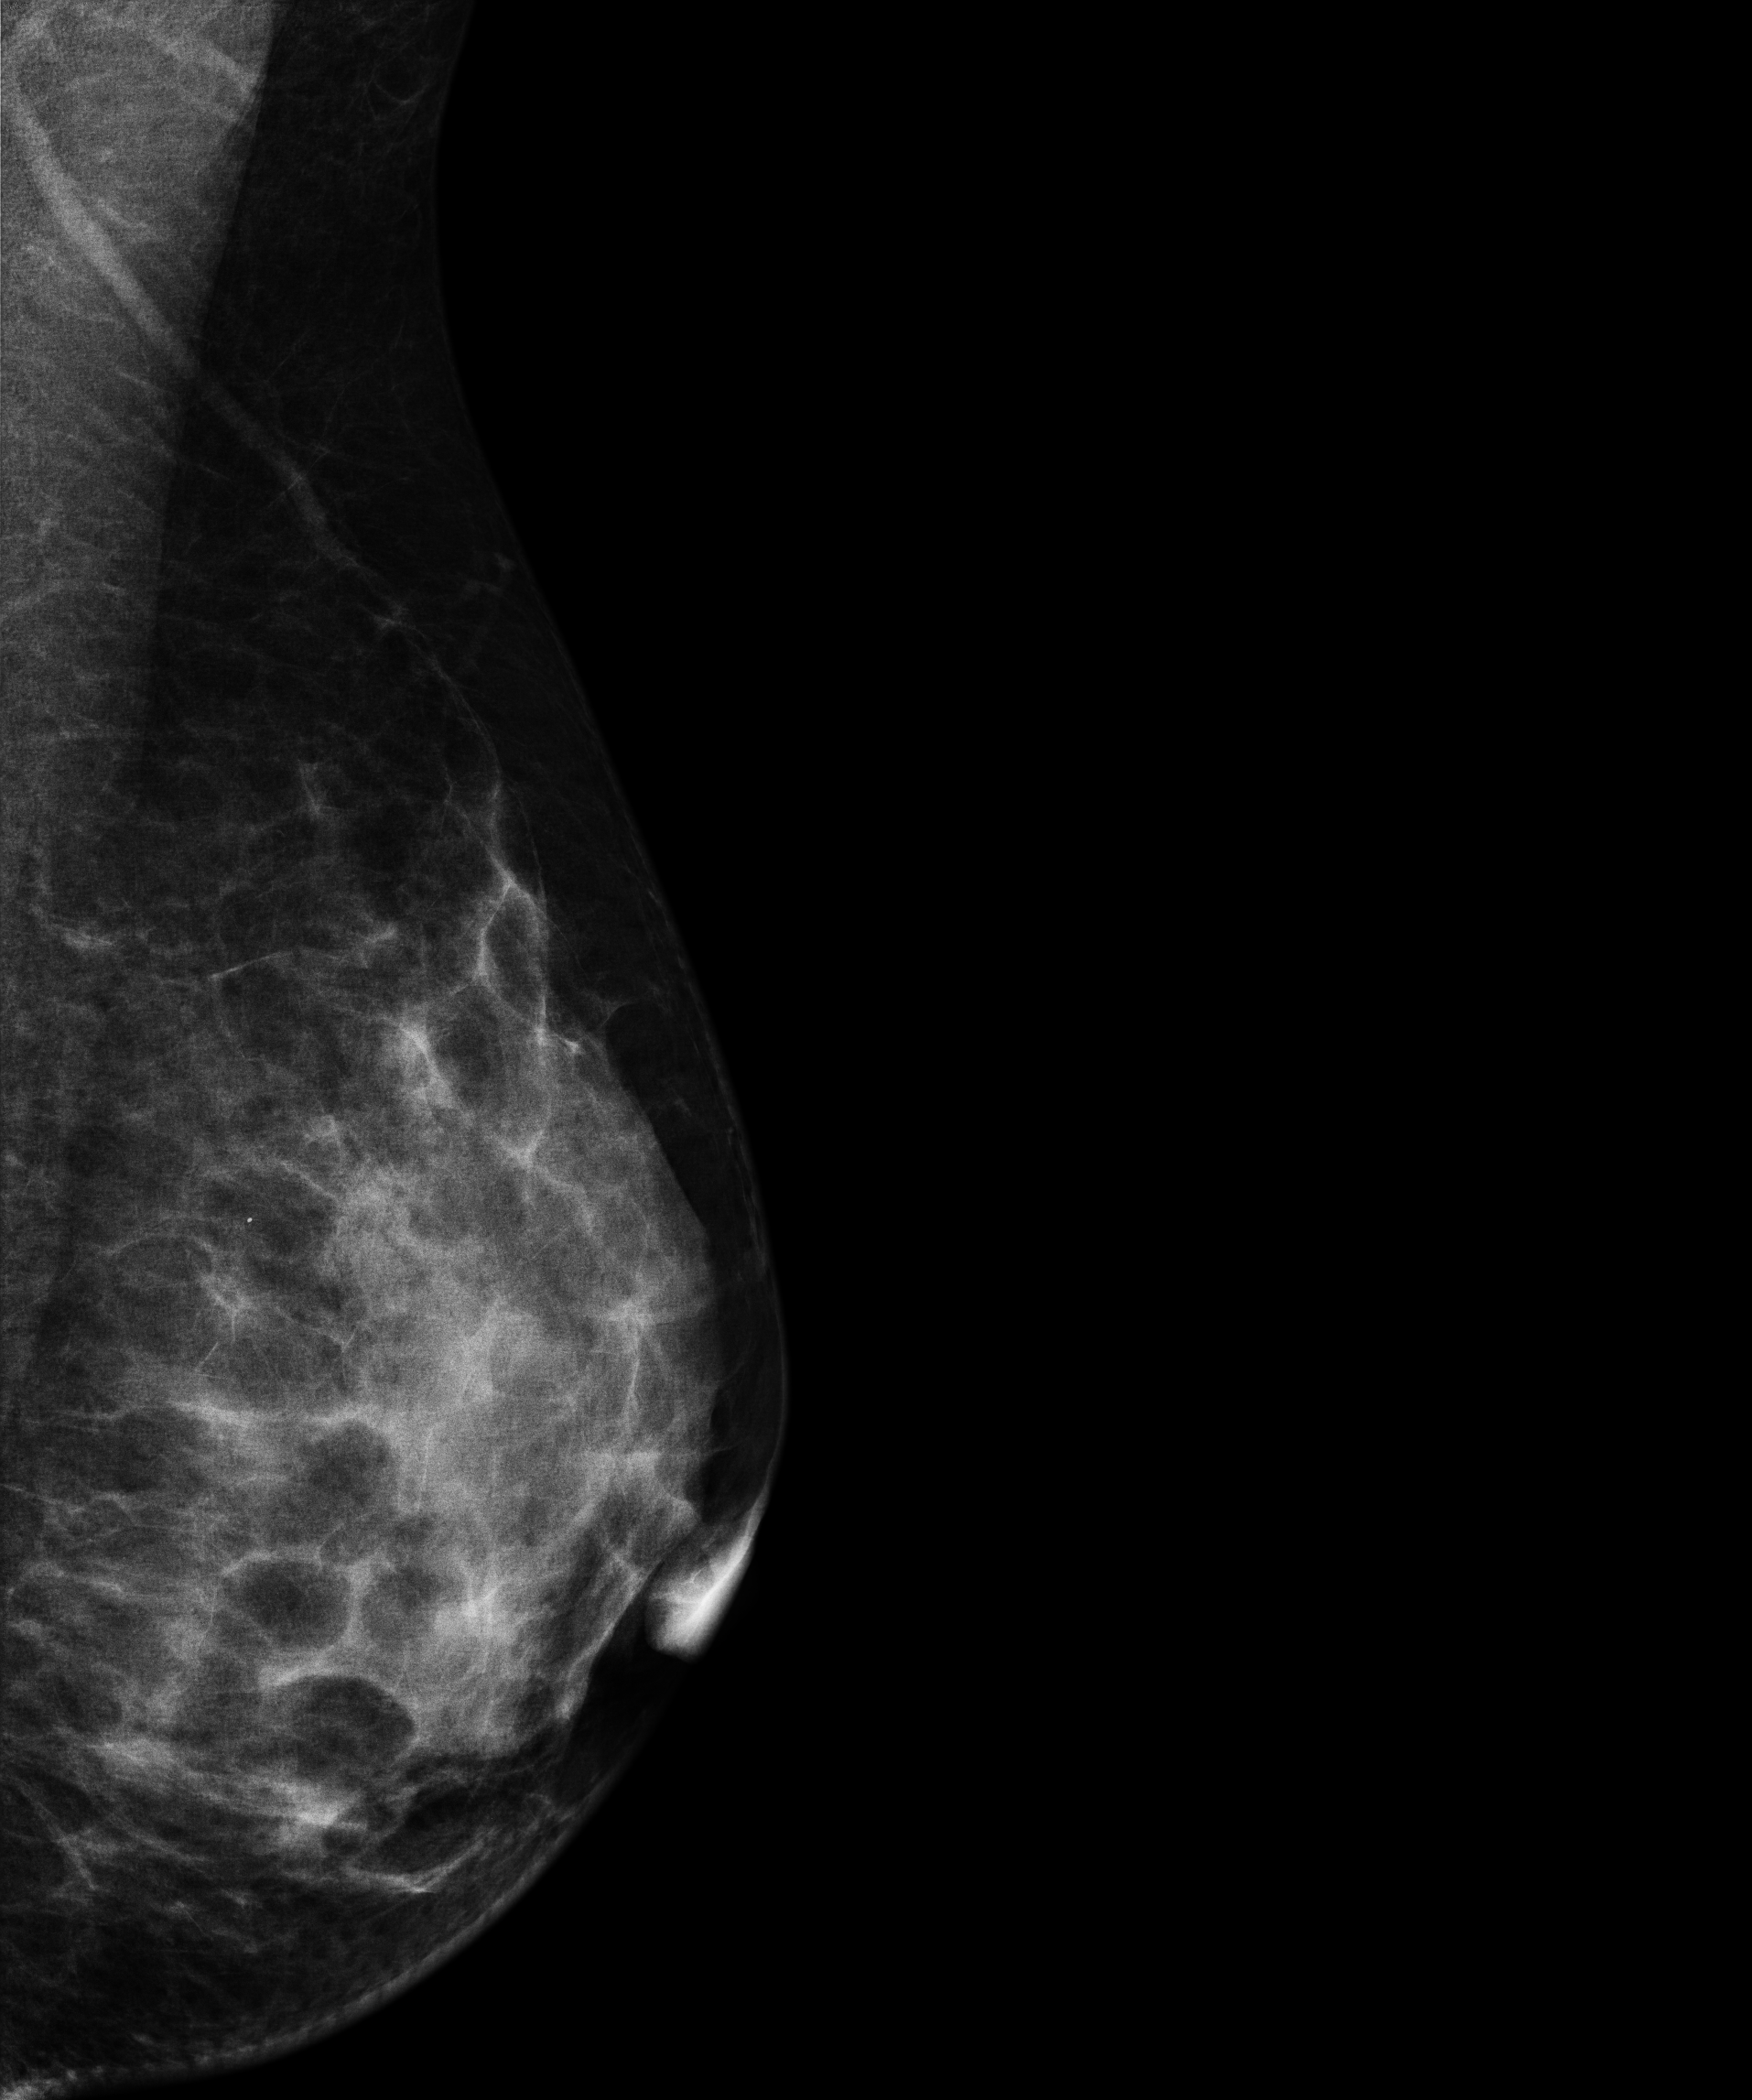
MLO mammogram of the left breast. Patient age 34.
Contralateral breast — no documented abnormality on this side.